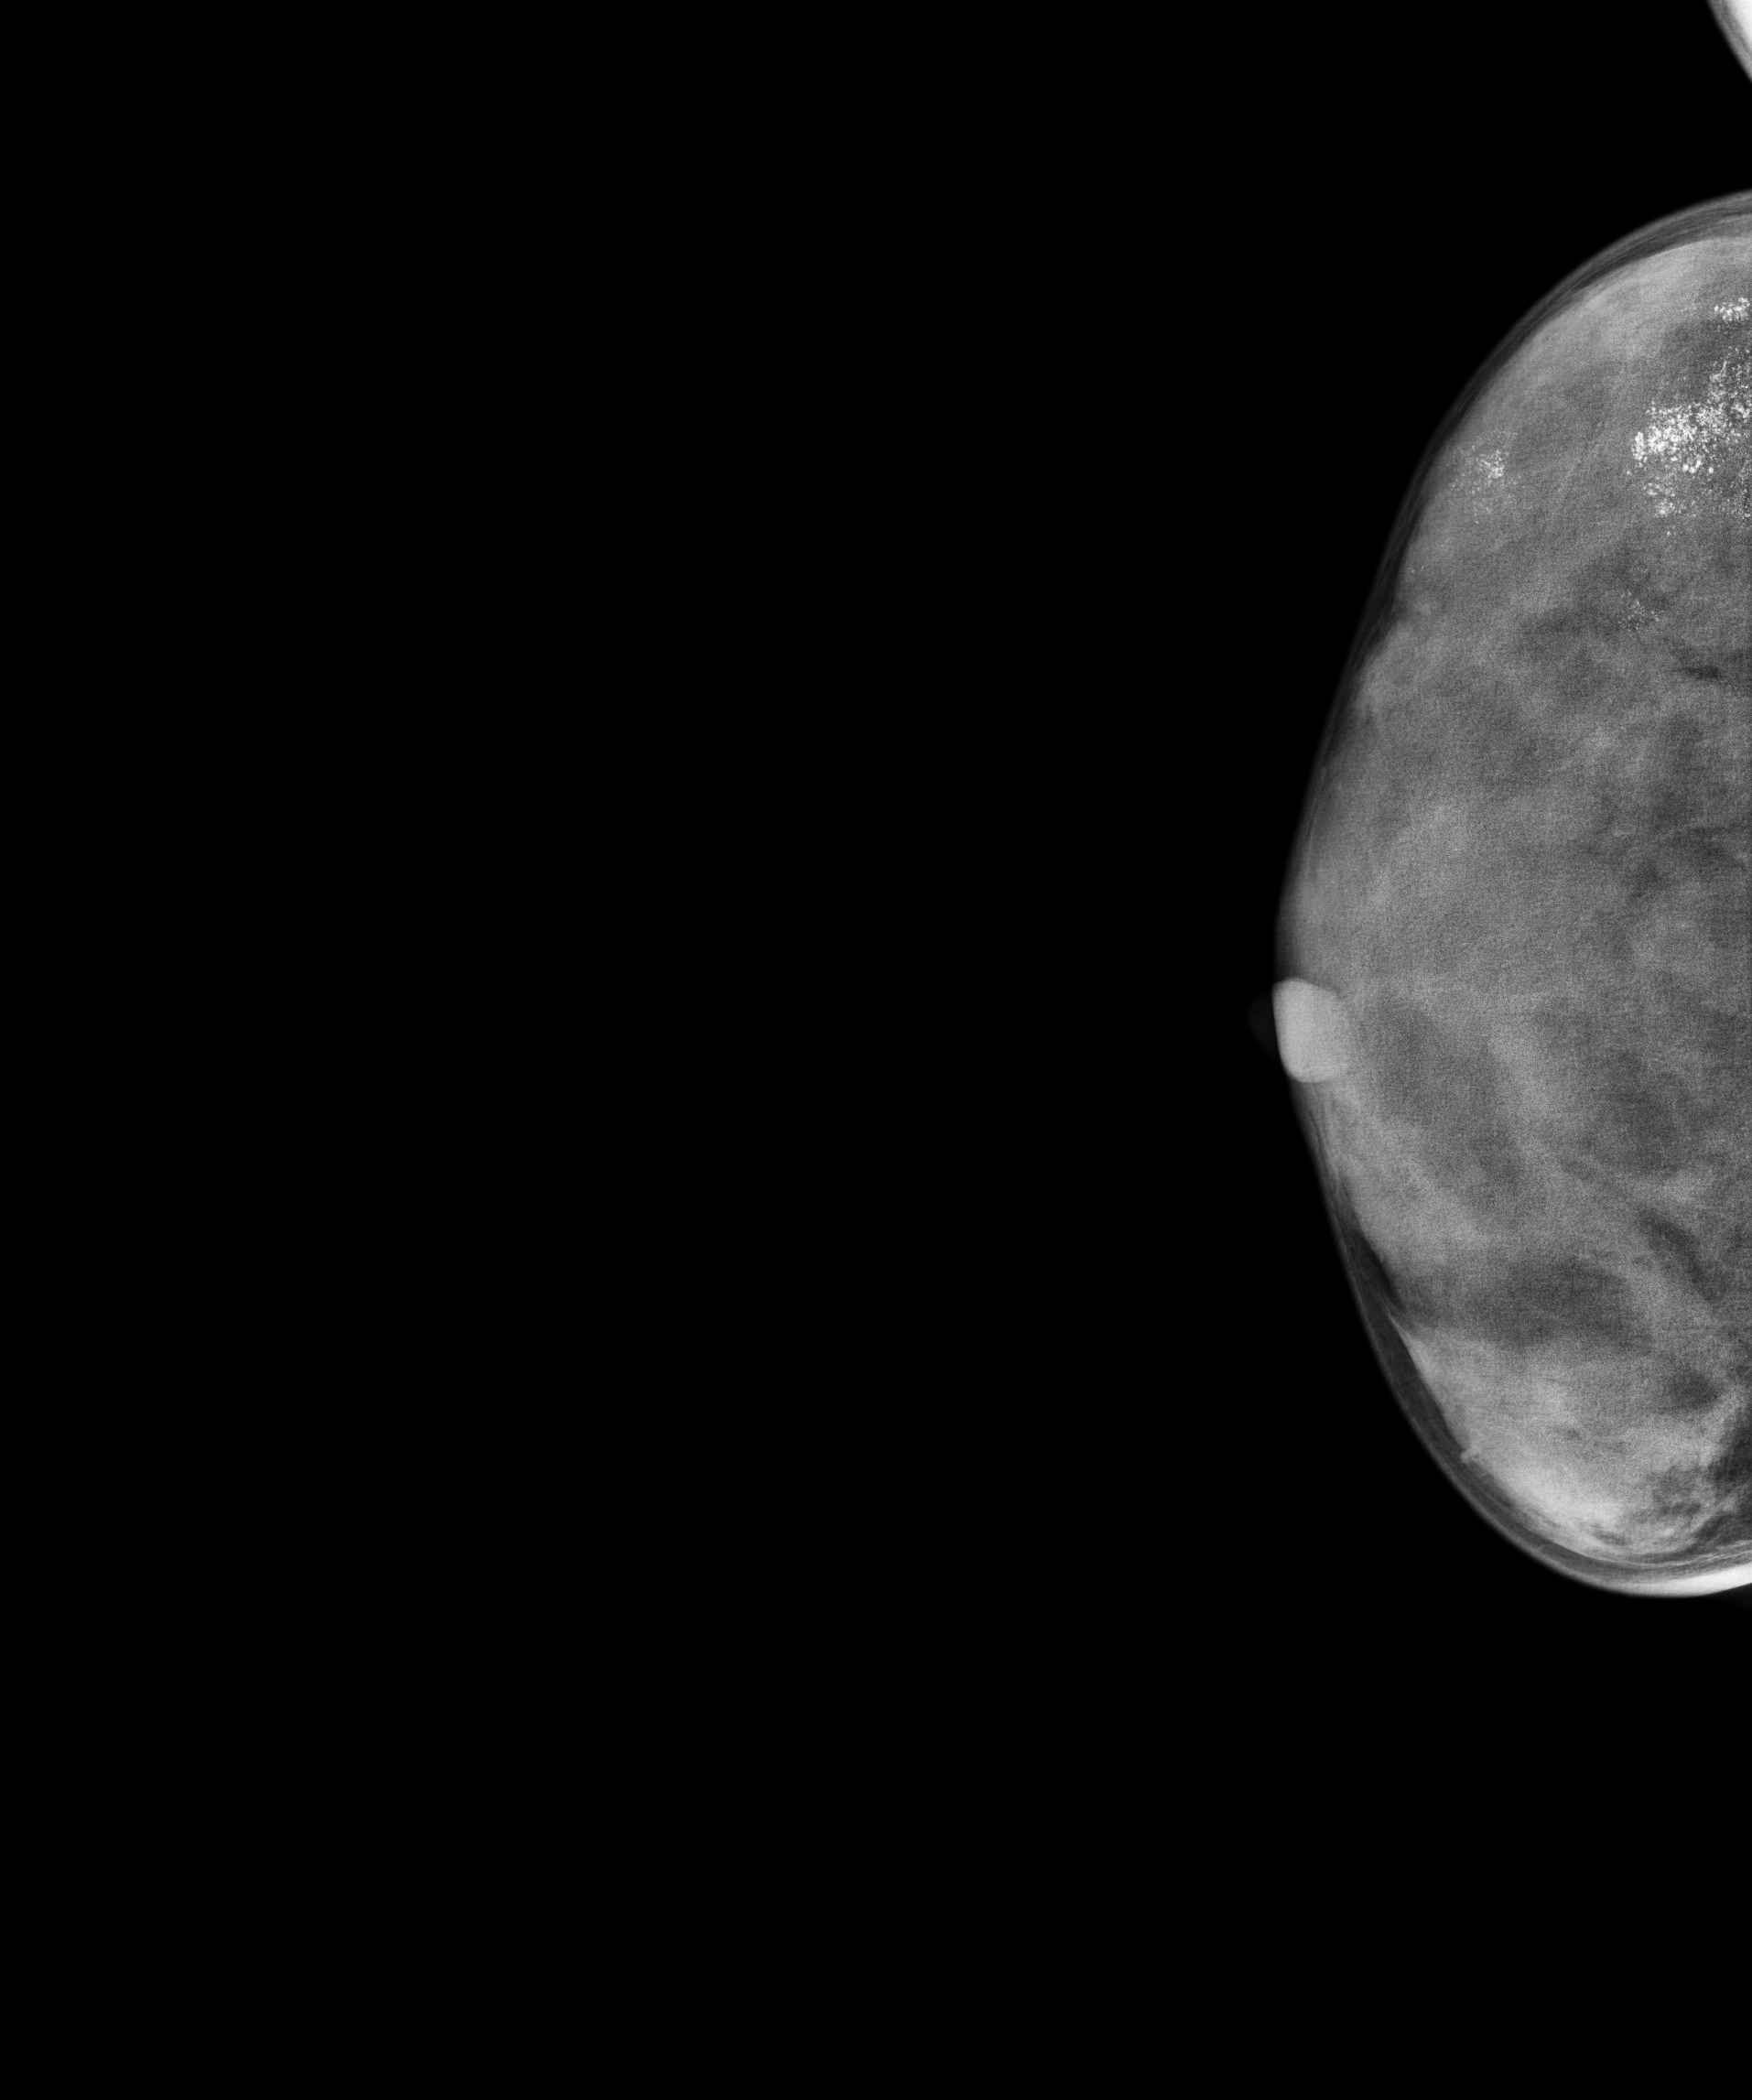
Right-breast mammogram, cranio-caudal. 31 y/o patient.
This breast has calcifications, biopsy-confirmed malignant. Molecular subtype: luminal A.